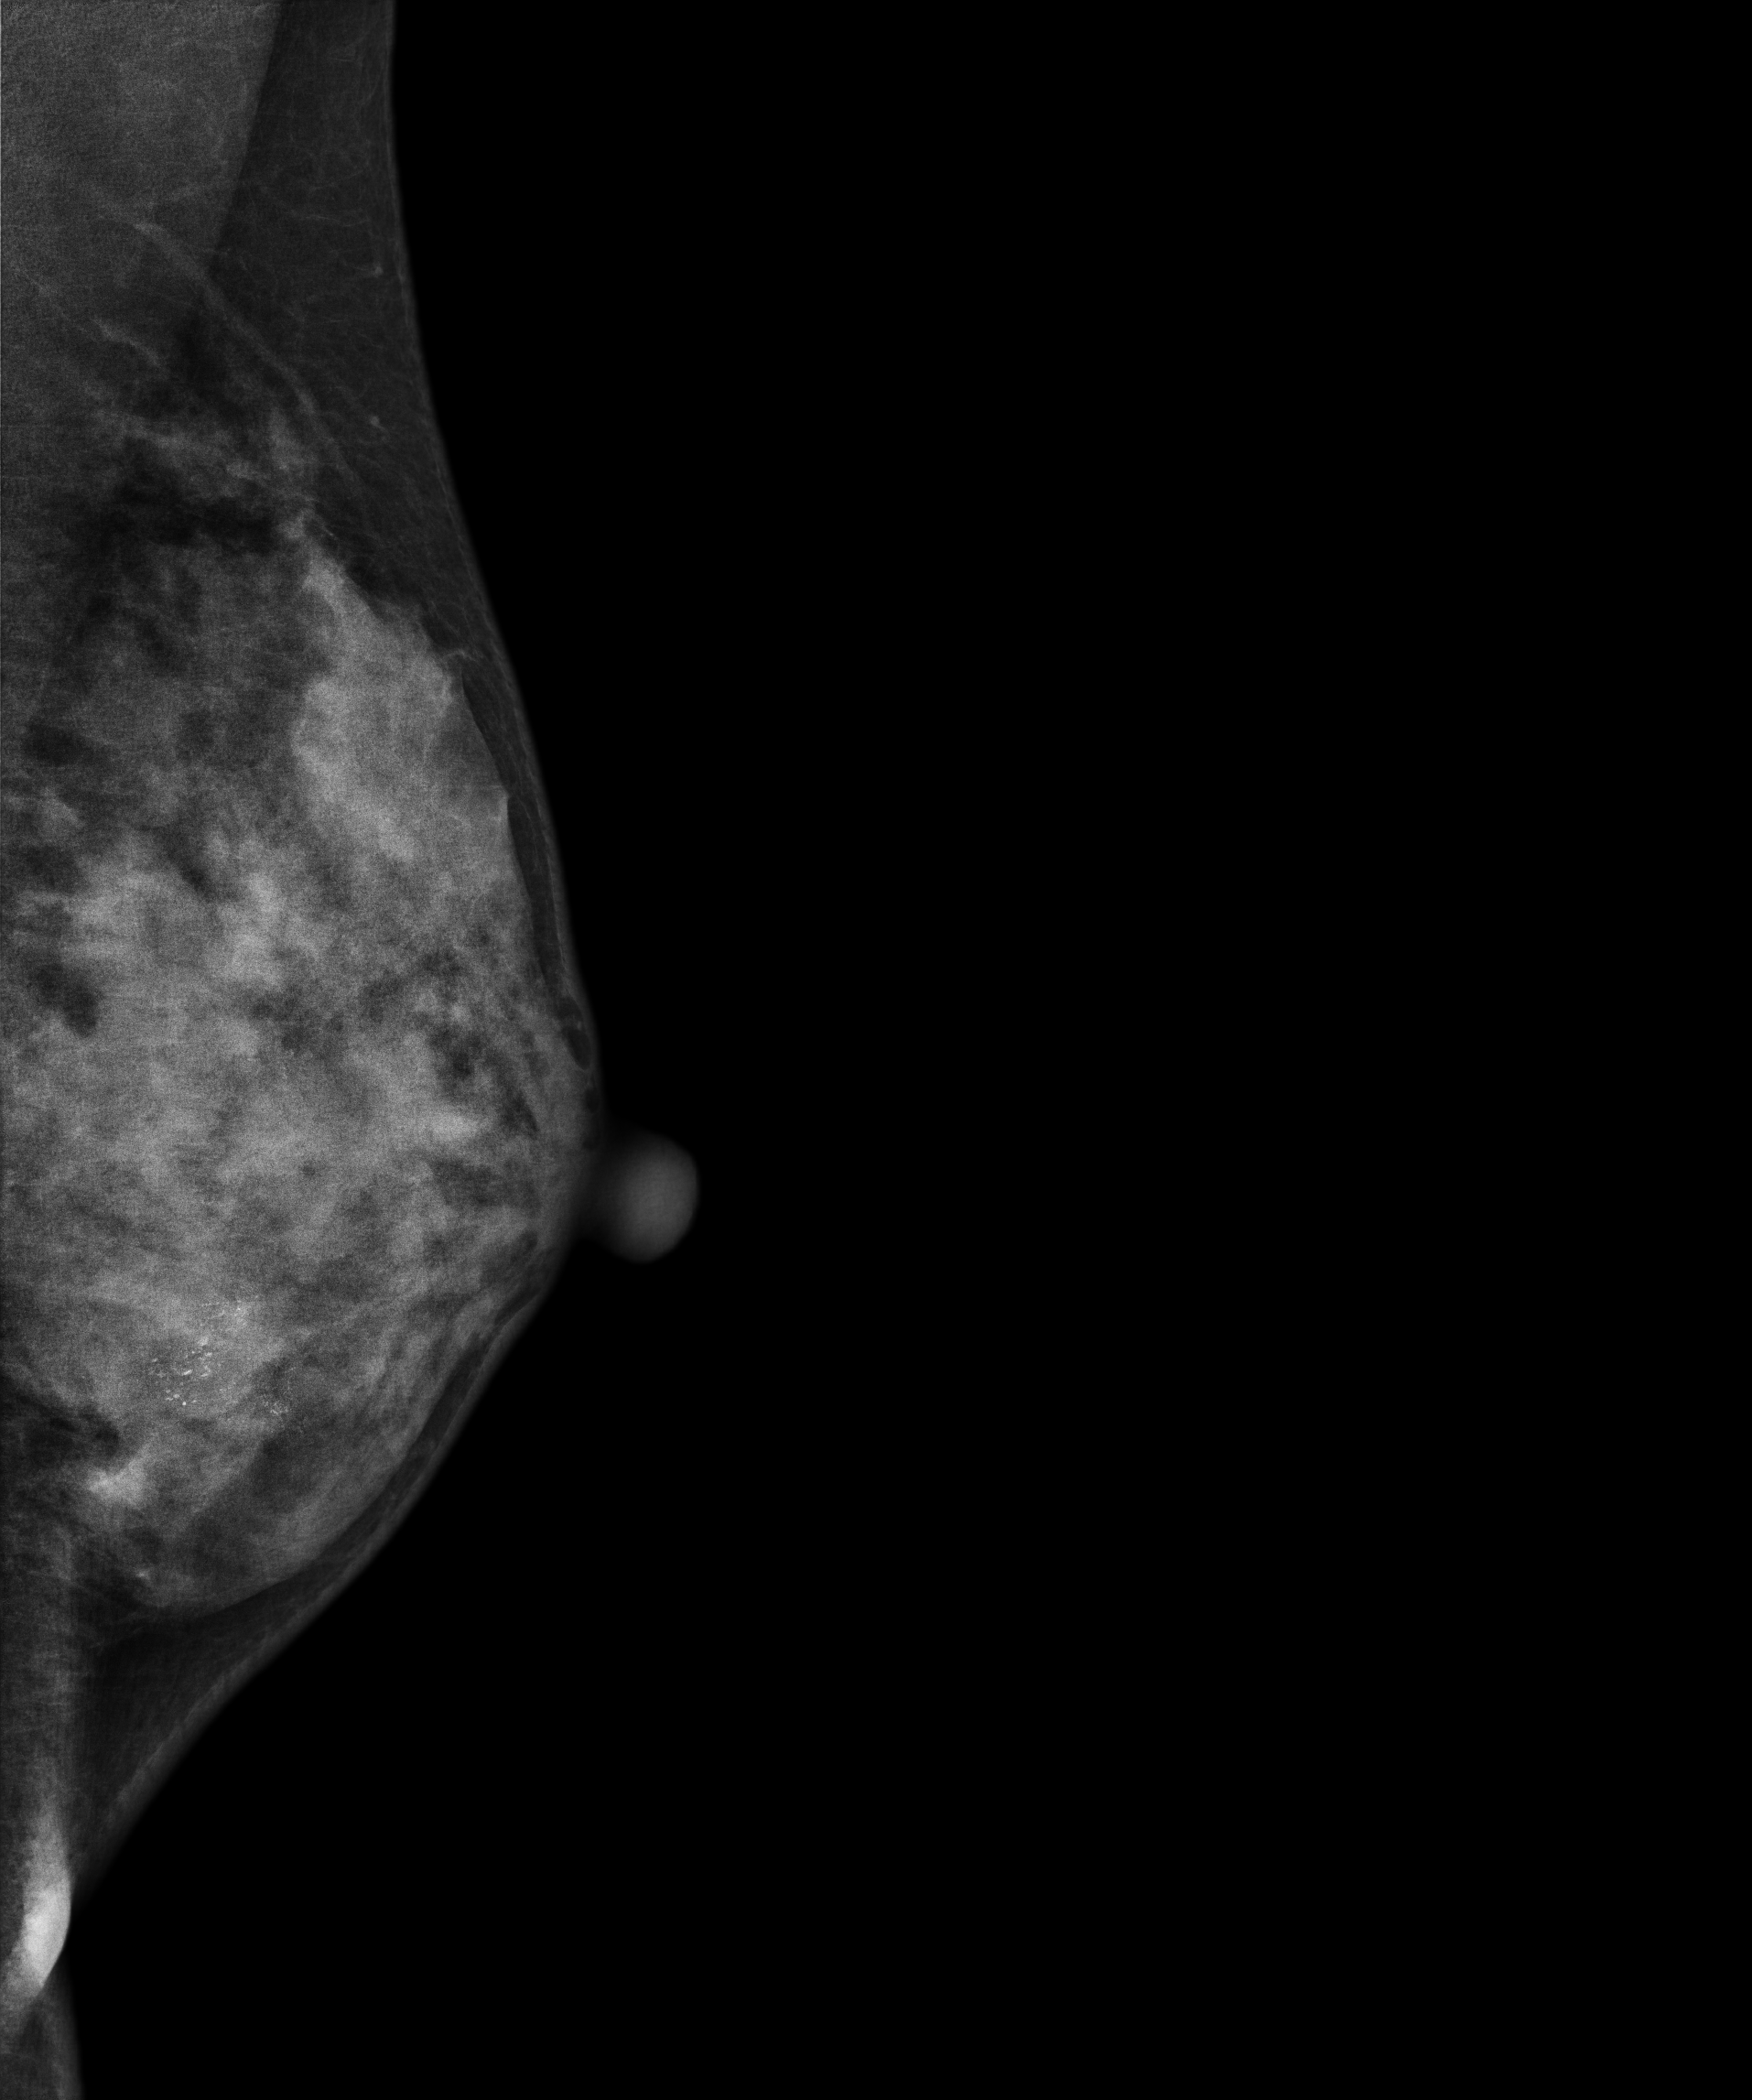
Left-breast mammogram, MLO. 44 y/o patient.
This breast has a mass and calcifications, biopsy-proven malignant. Molecular subtype: luminal B.